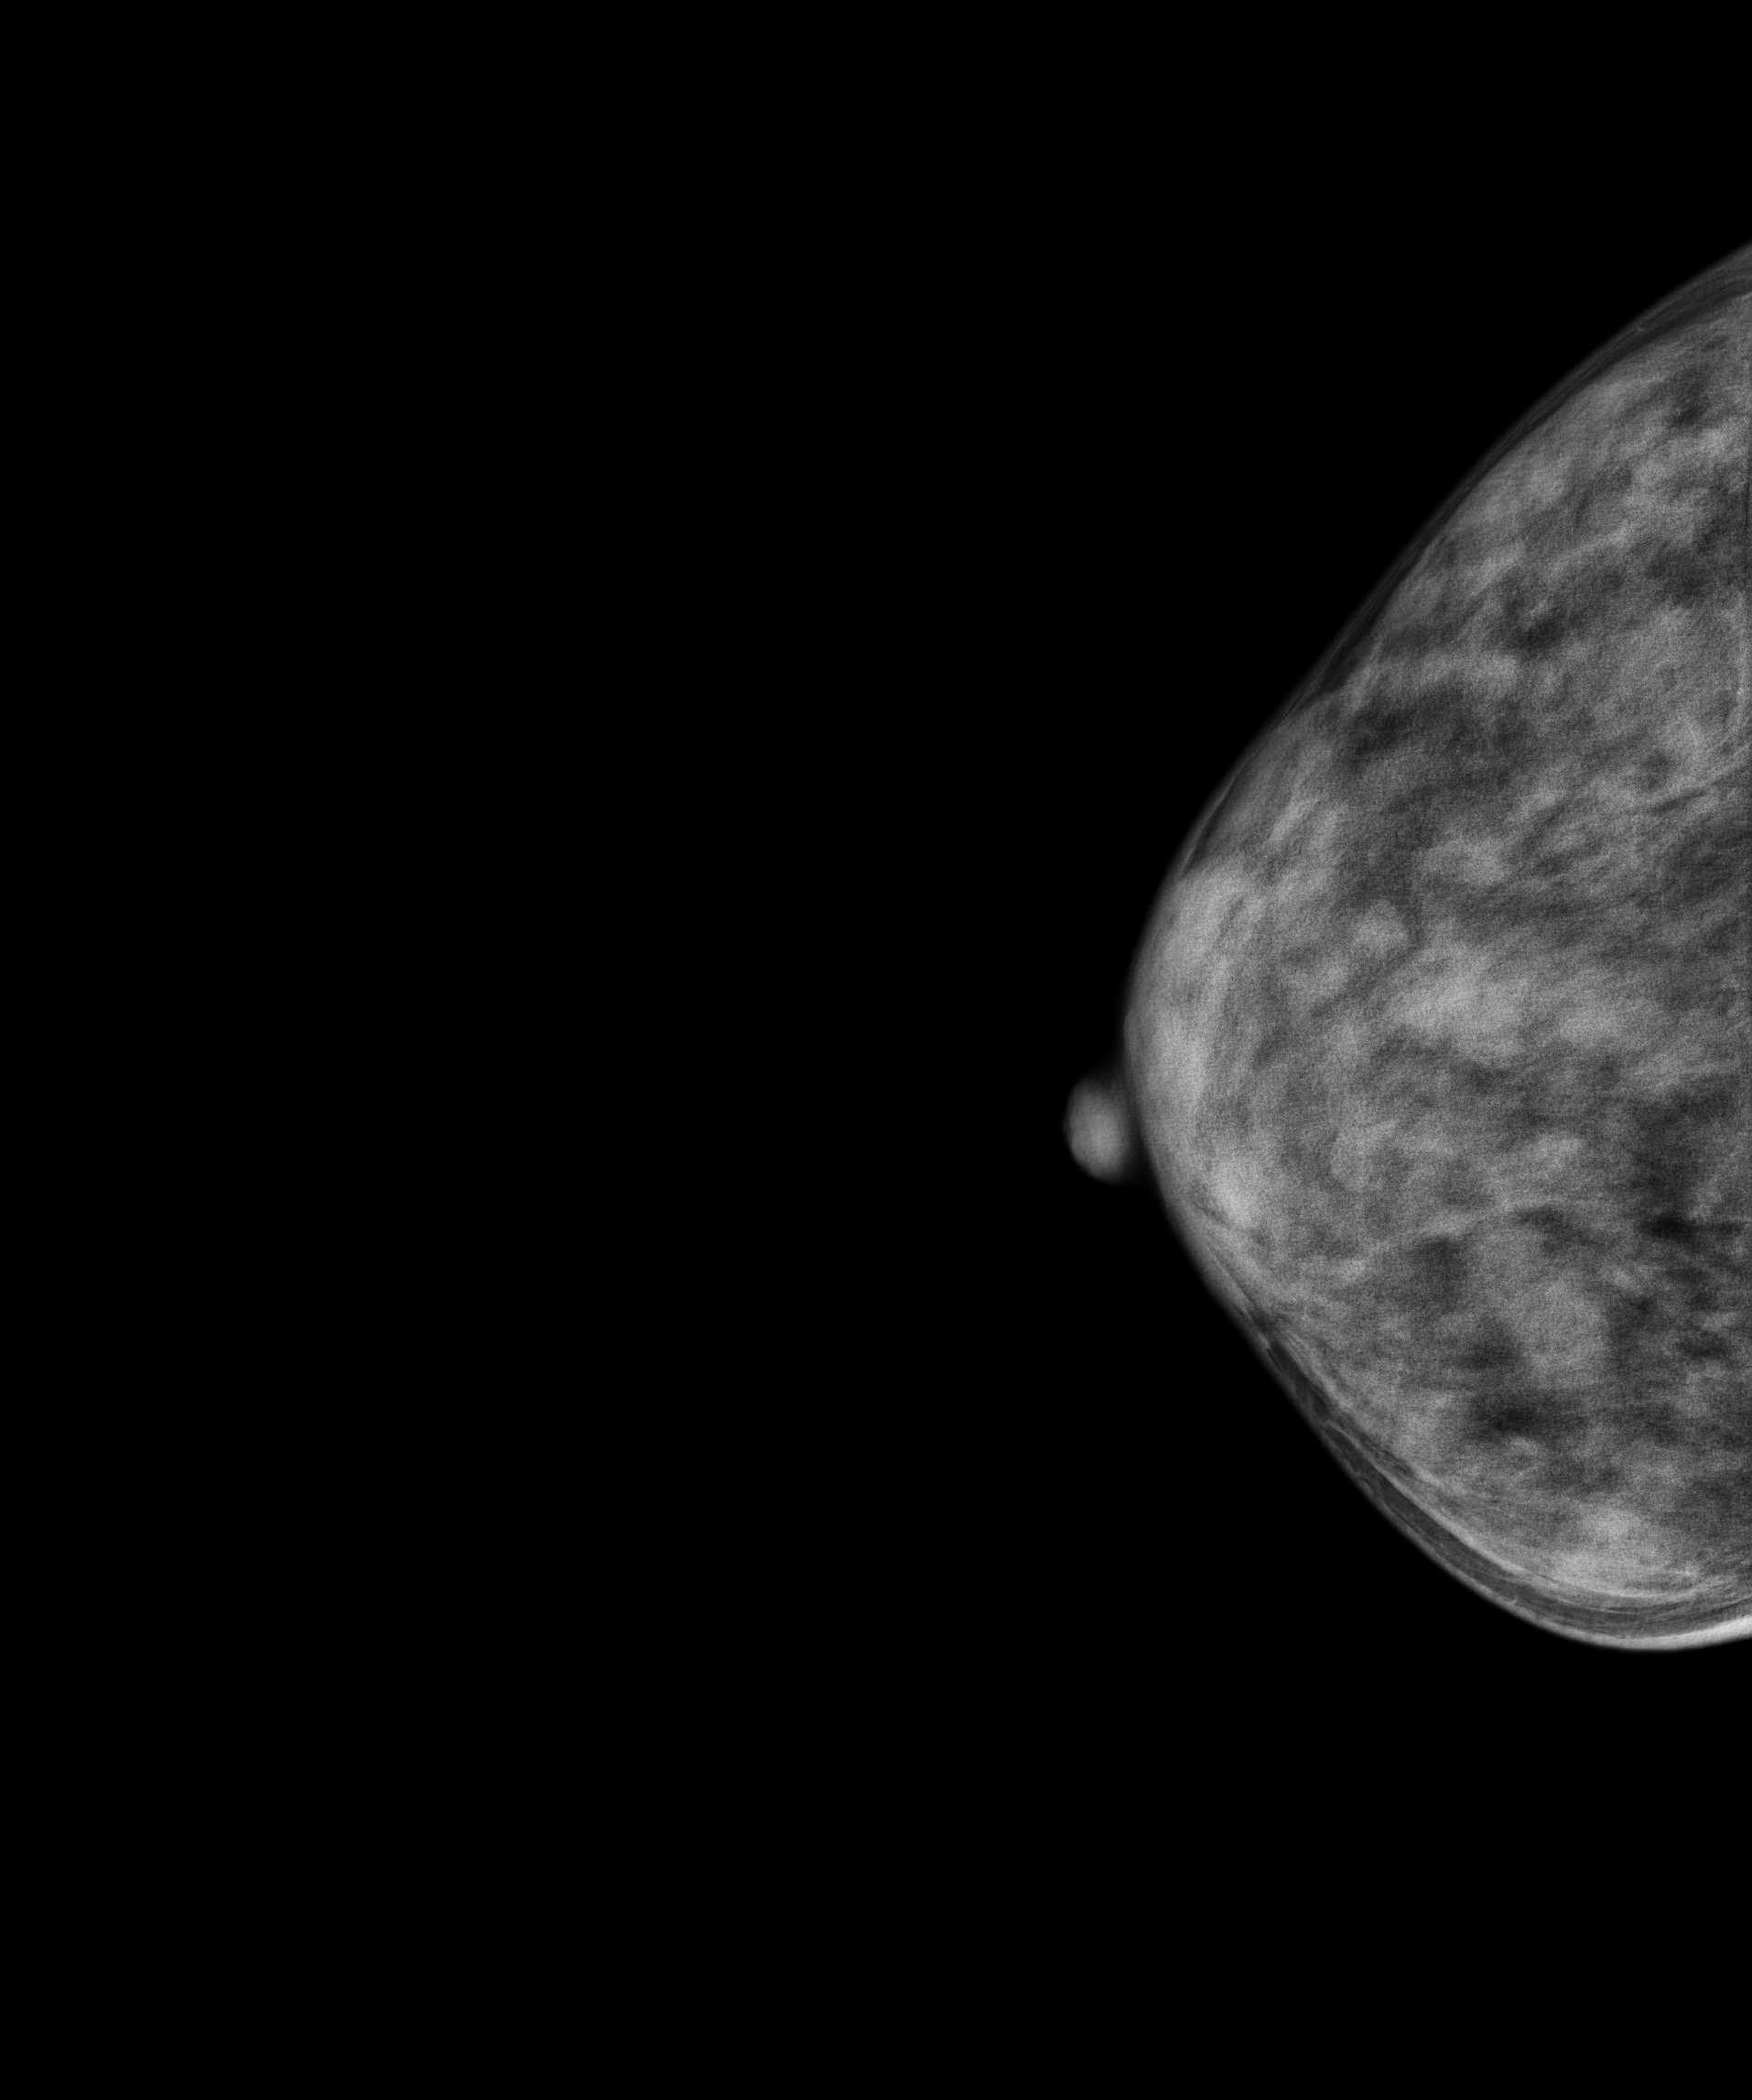
CC mammogram of the right breast. 32 y/o patient.
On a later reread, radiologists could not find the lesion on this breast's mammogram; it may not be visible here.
This breast has a mass, pathology-confirmed benign.